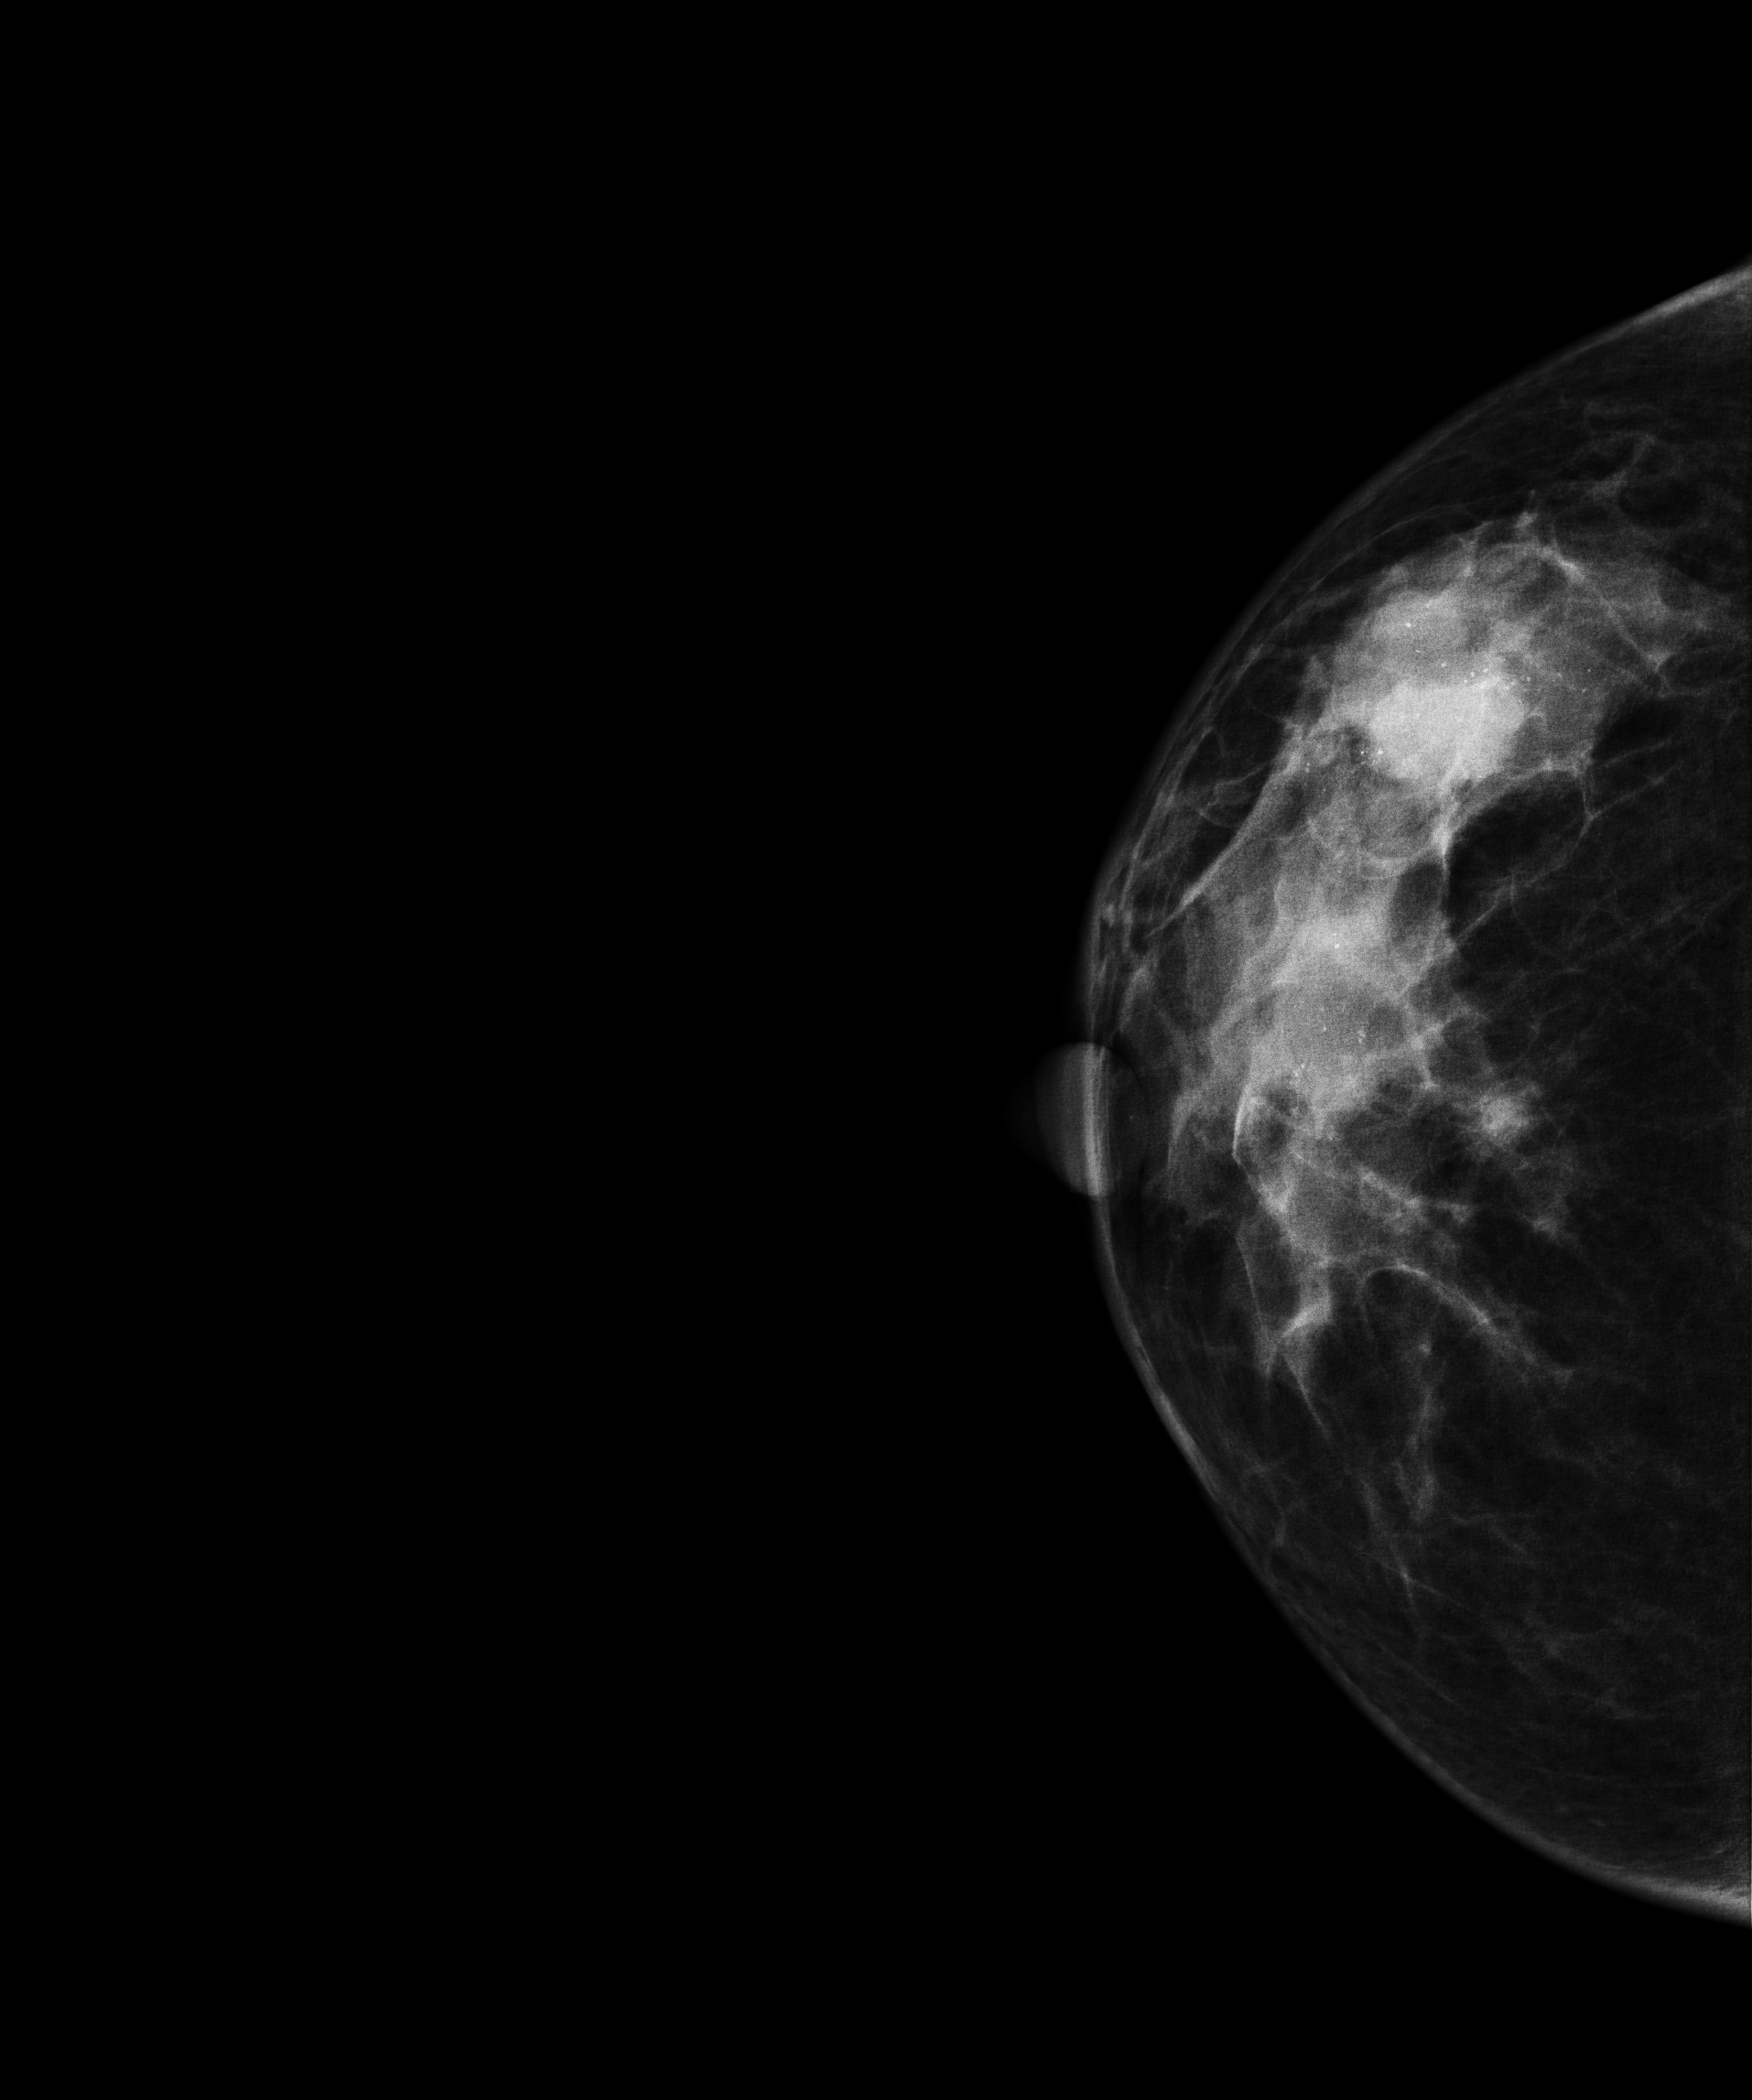
Mammogram, right breast, CC view. 36-year-old patient.
This breast has a mass and calcifications, biopsy-proven malignant. Molecular subtype: luminal B.